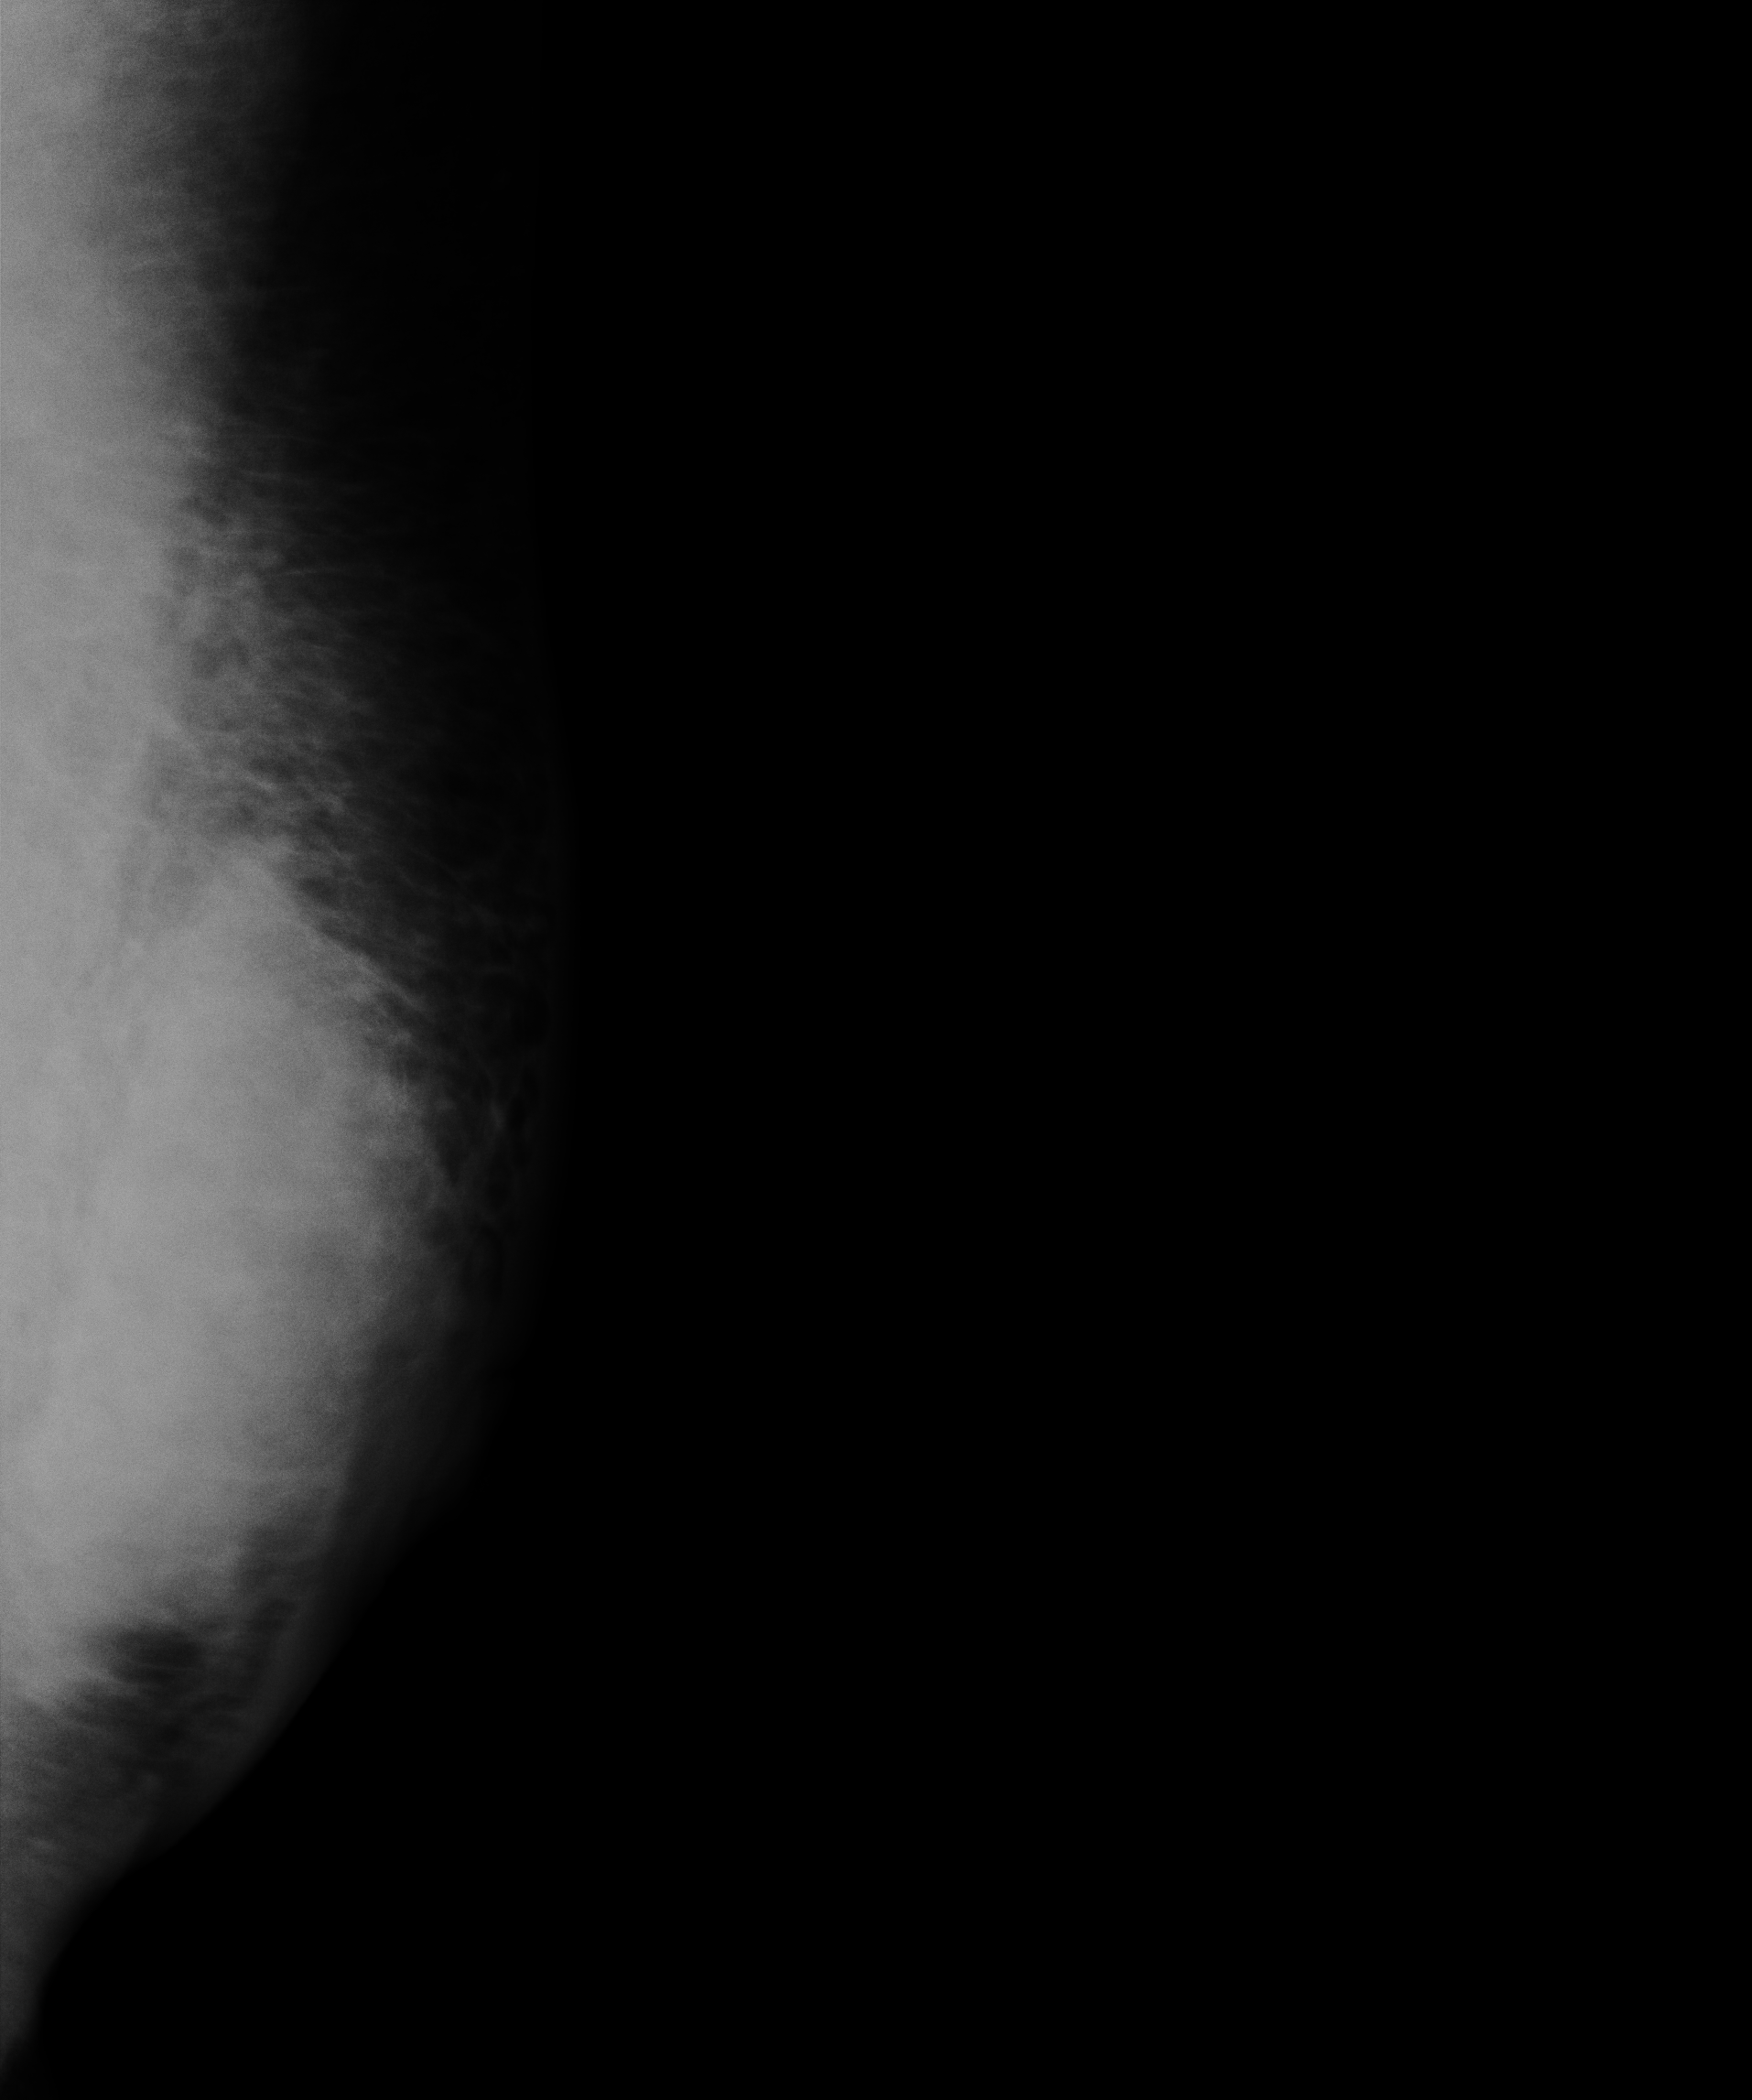
Mammogram — left medio-lateral oblique. 47 y/o patient.
This breast has a mass, biopsy-confirmed malignant.